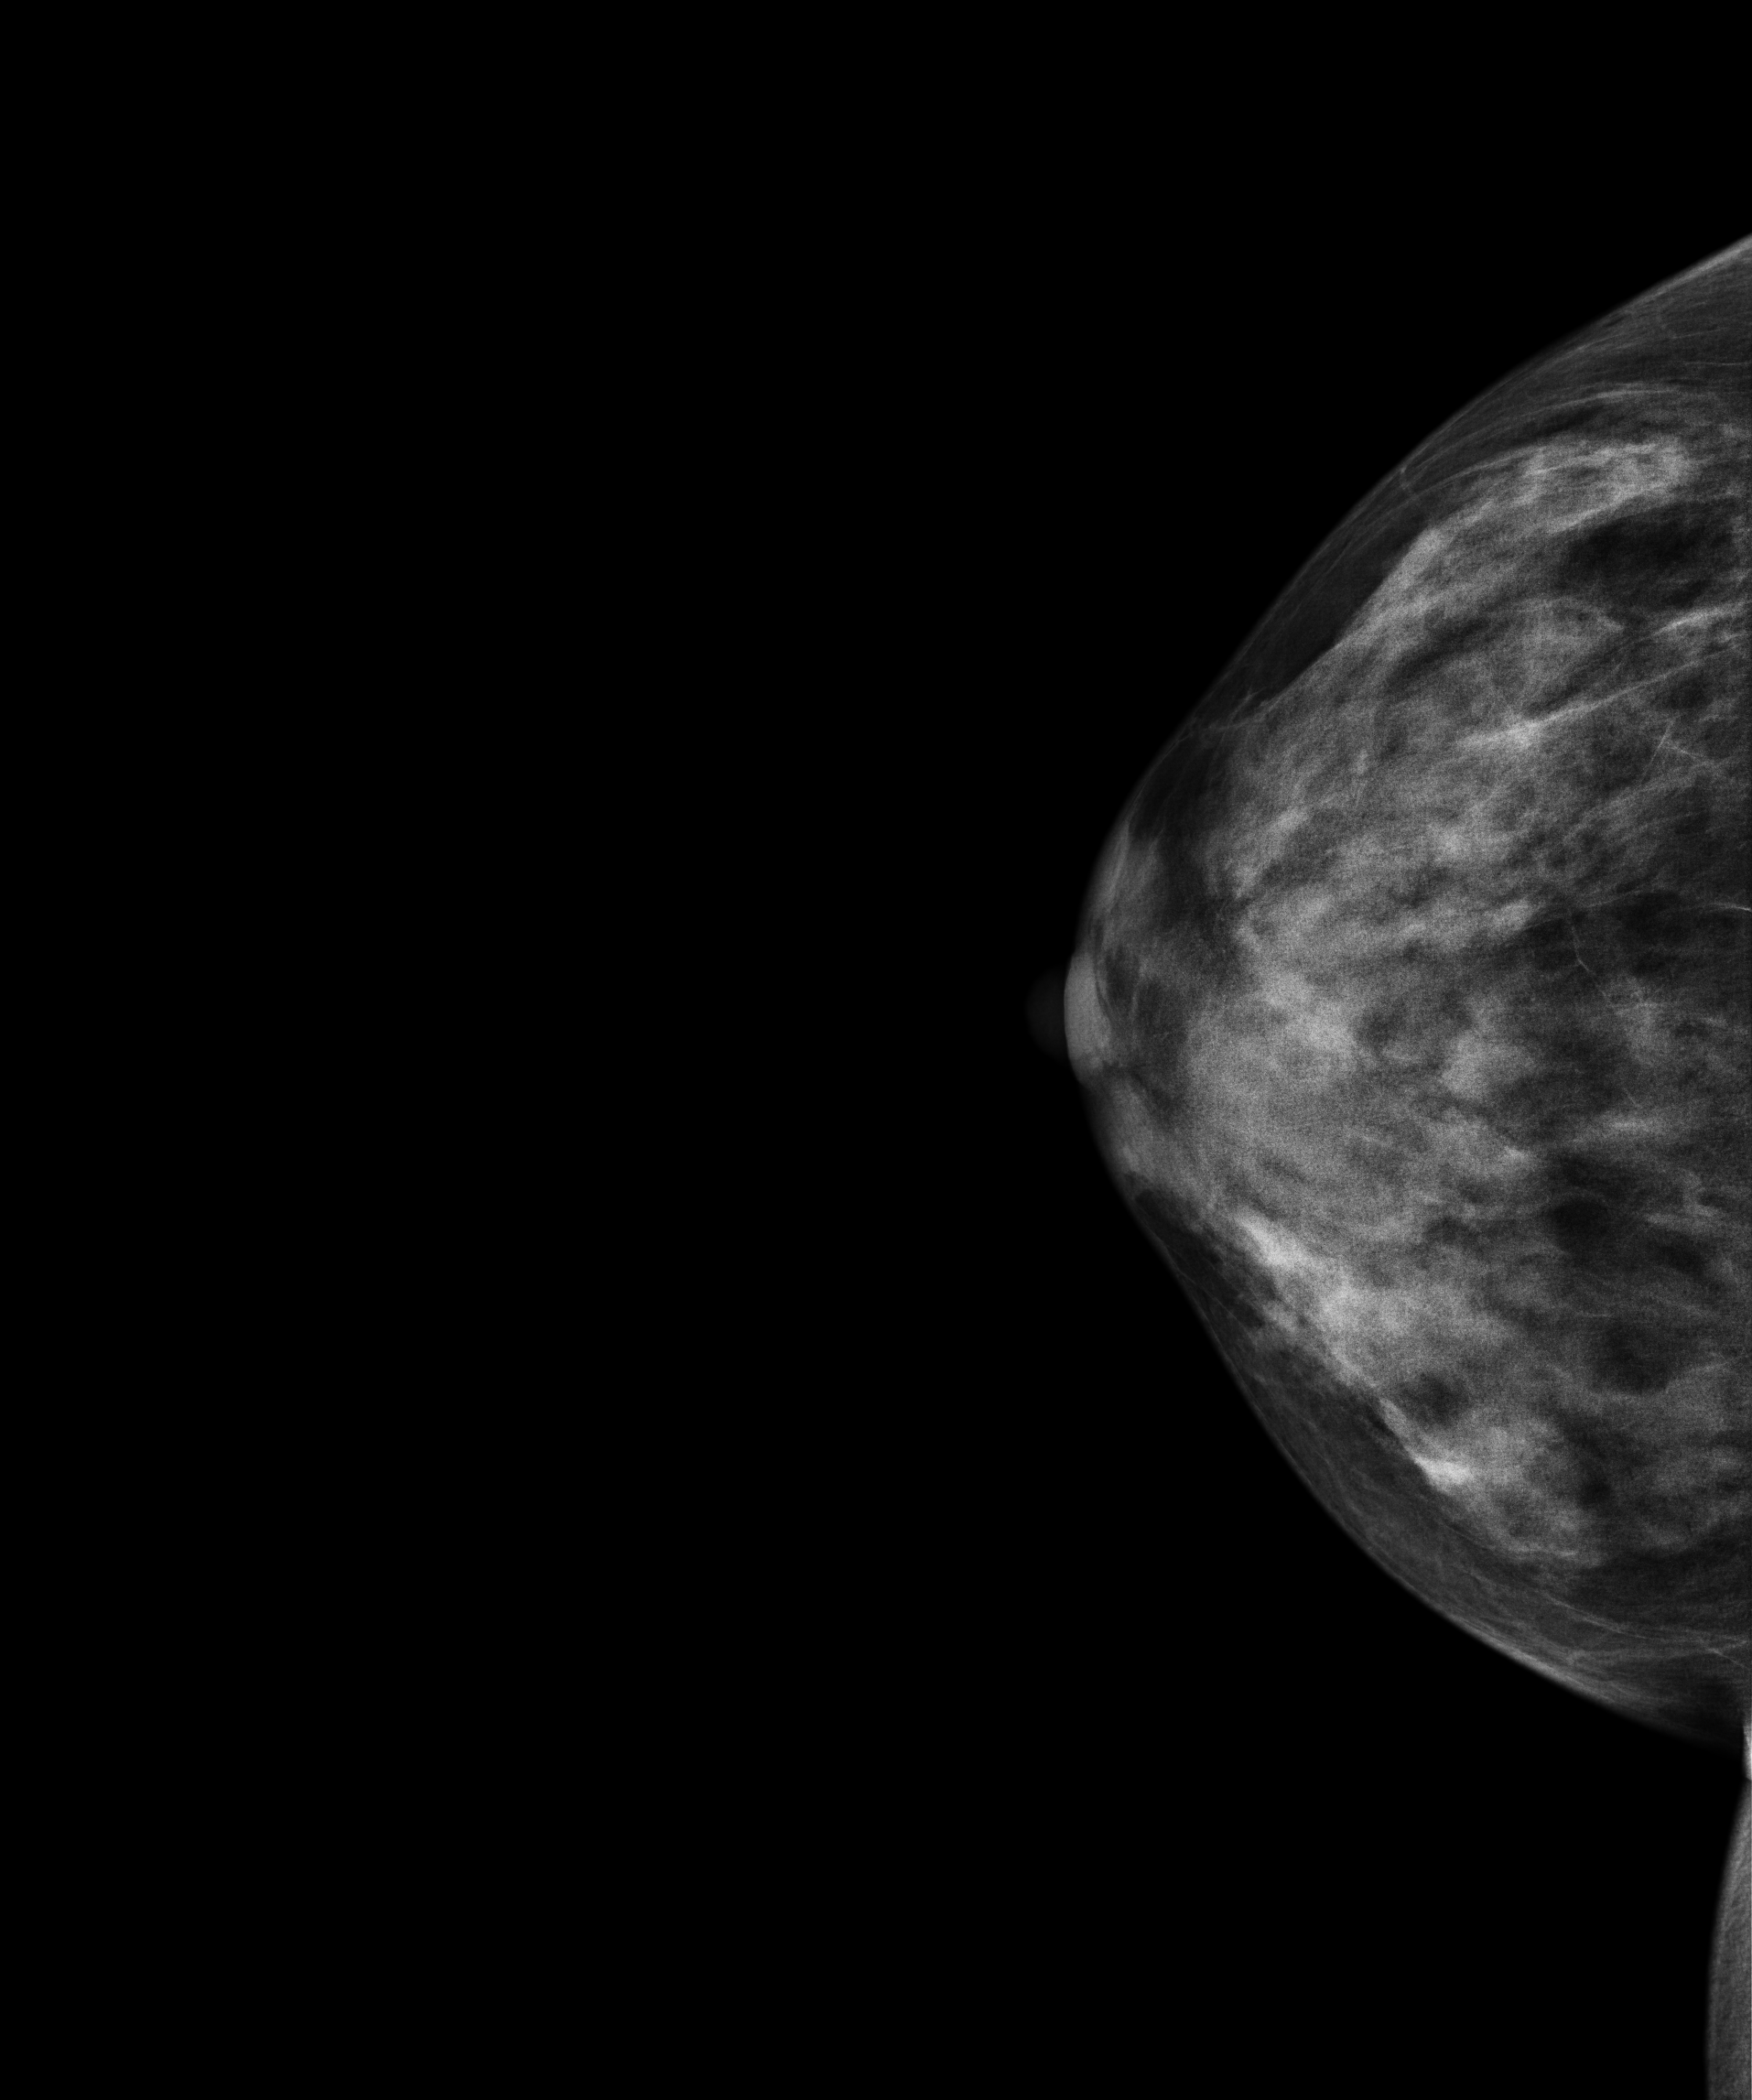
Right-breast mammogram, CC. Patient age 39.
This breast has a mass, biopsy-confirmed benign.